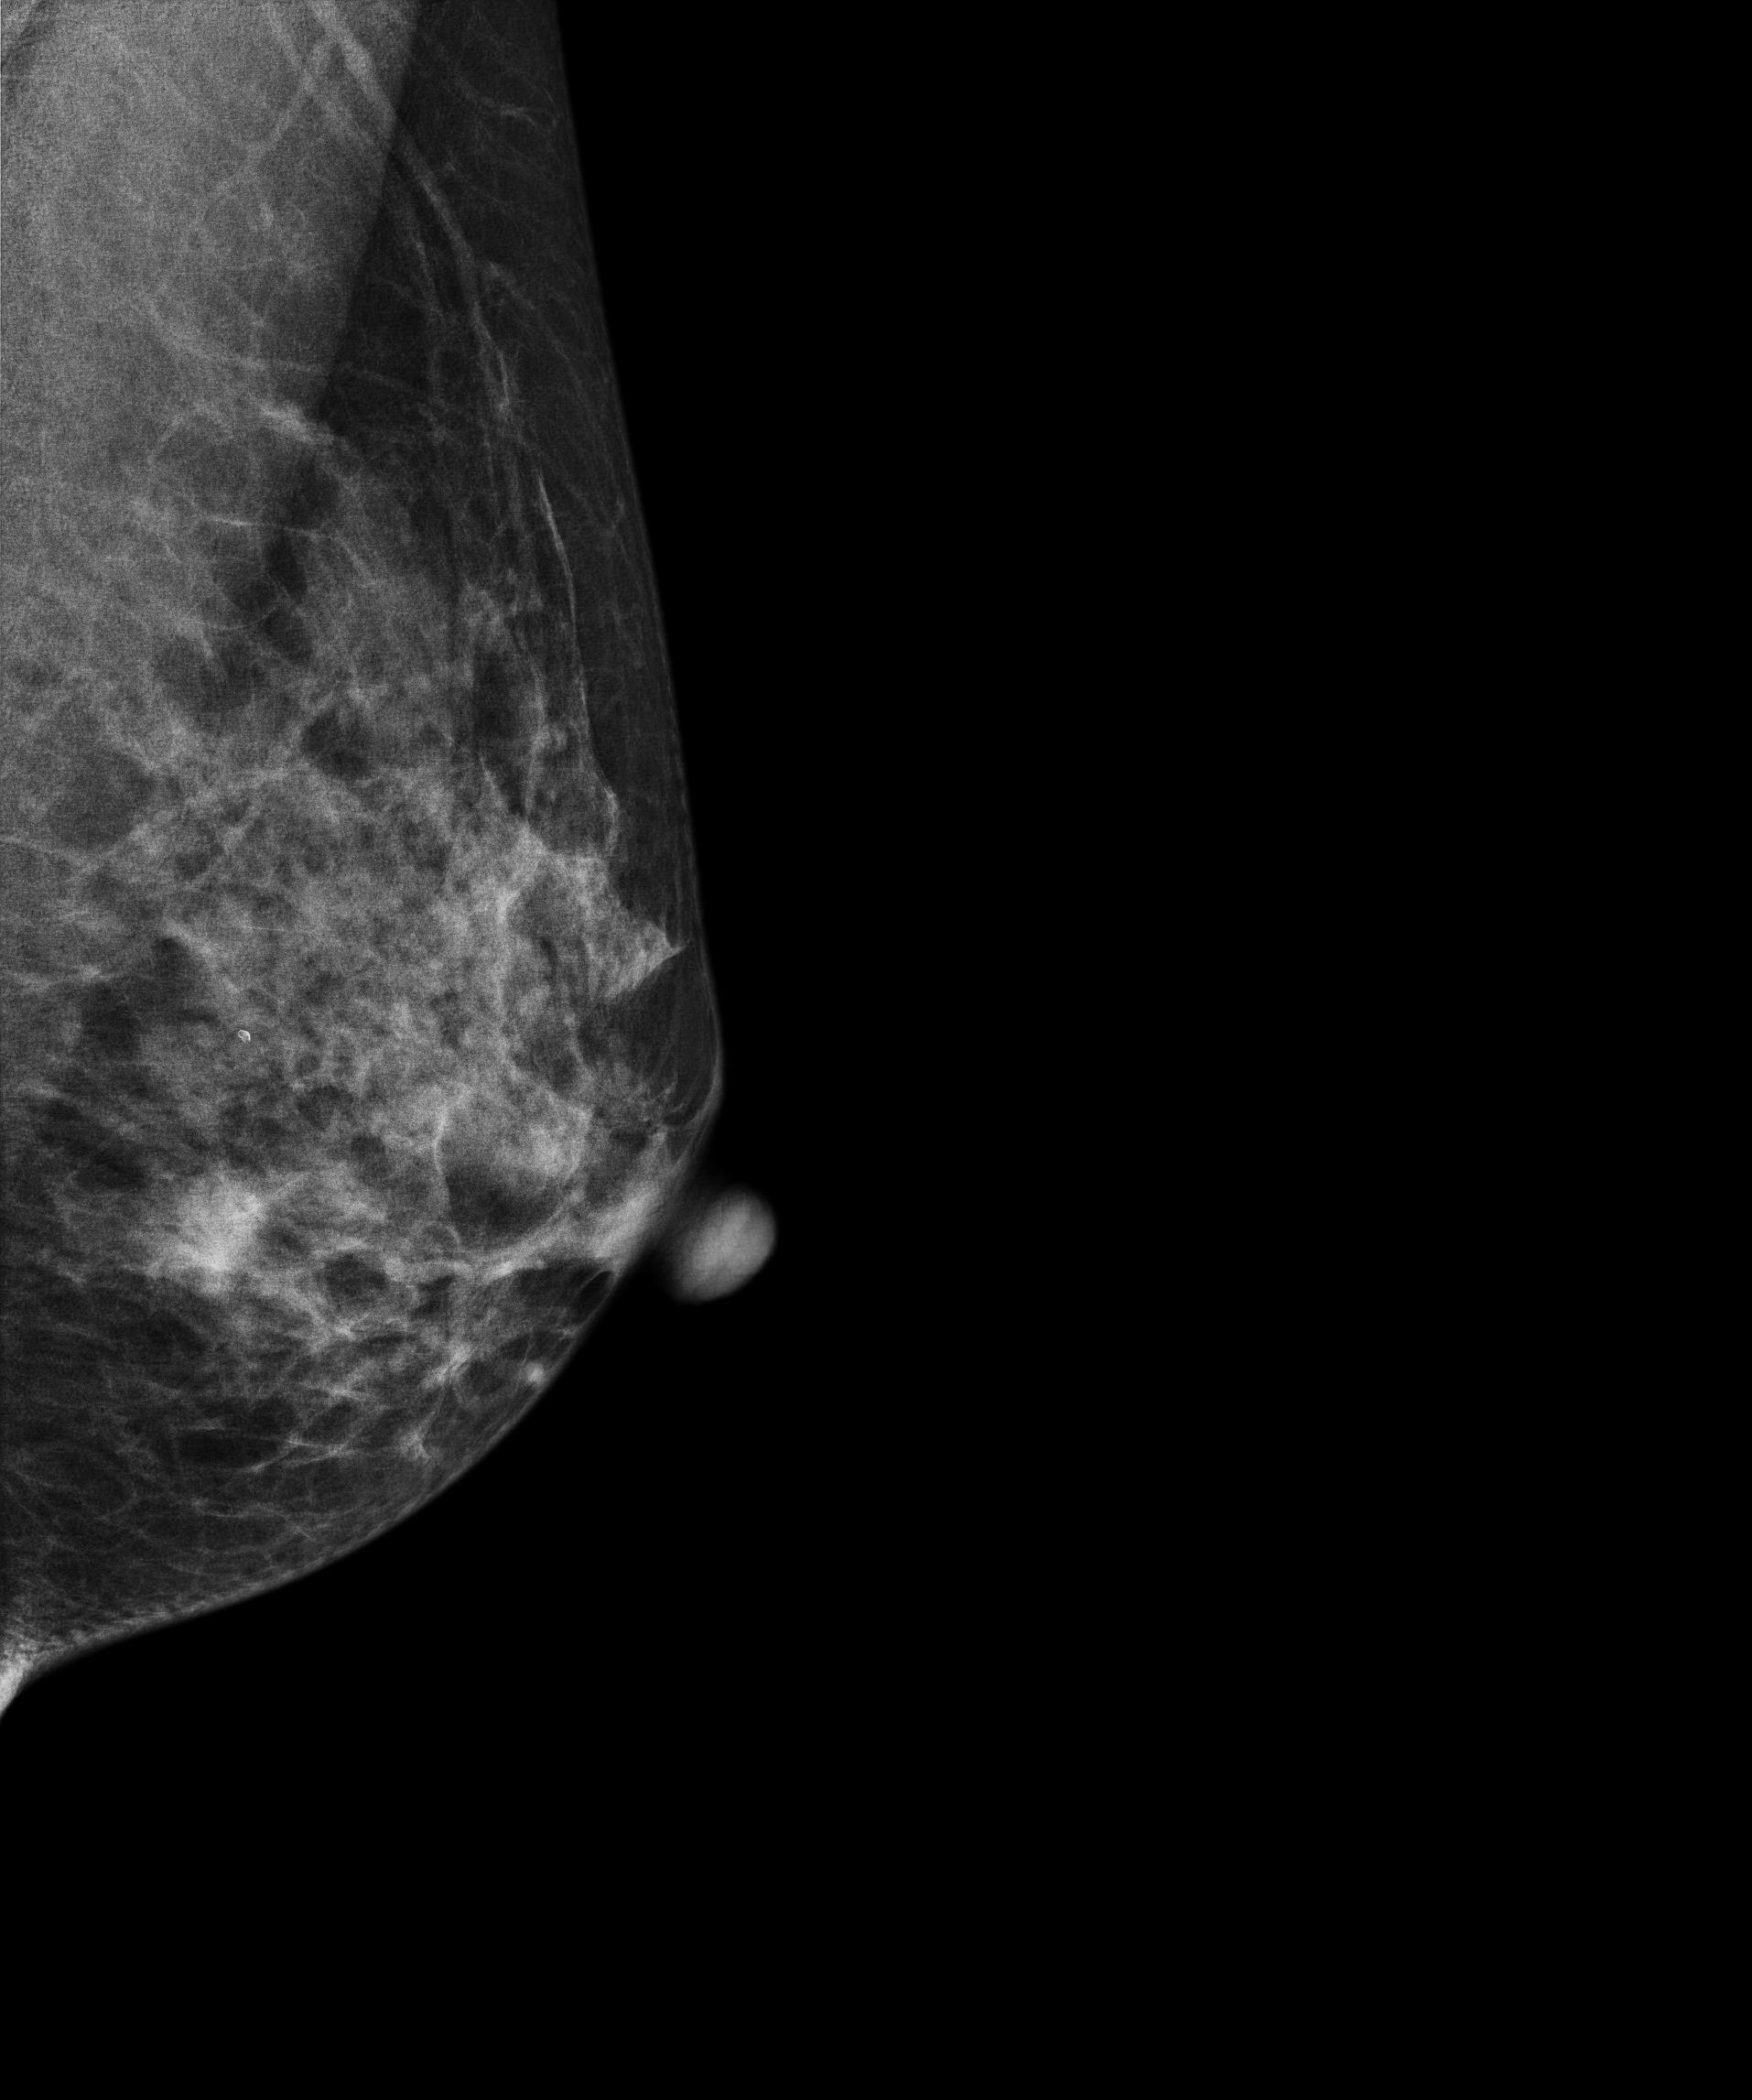
Left-breast mammogram, MLO. Patient age 37.
This breast has a mass, biopsy-proven malignant.